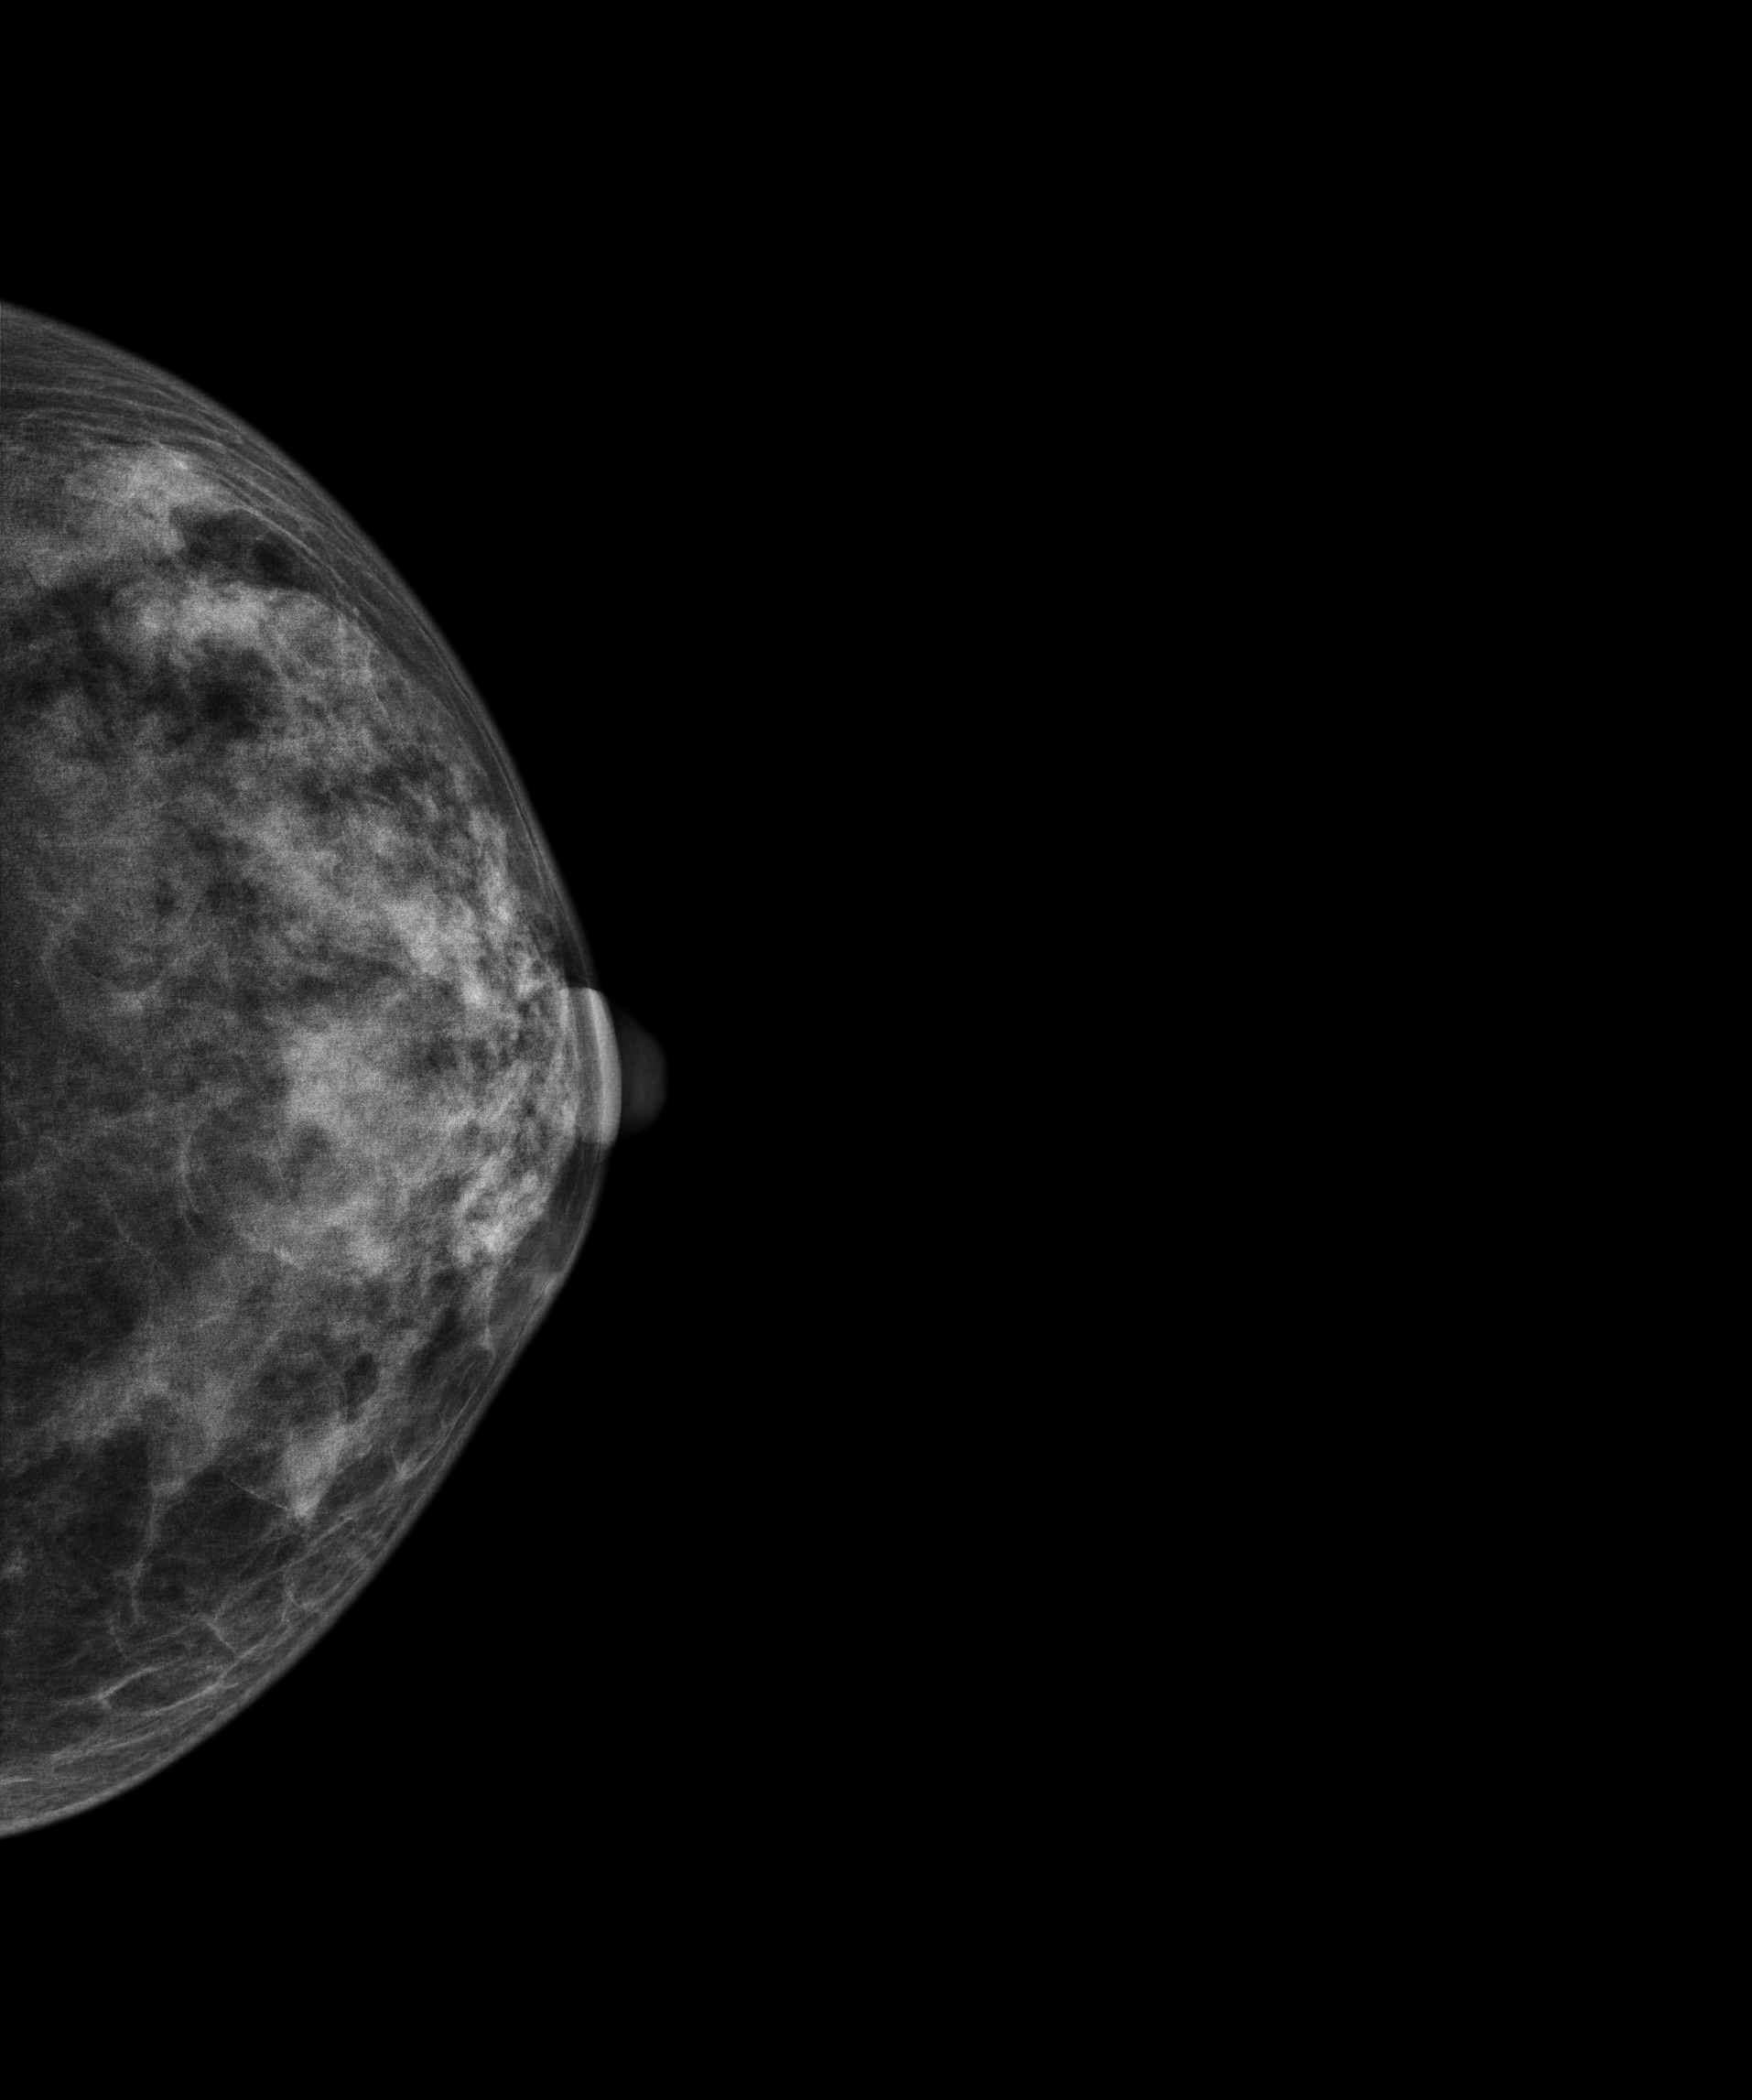
Left-breast mammogram, cranio-caudal. 44-year-old patient.
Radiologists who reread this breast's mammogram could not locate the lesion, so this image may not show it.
This breast has a mass, histologically confirmed benign.